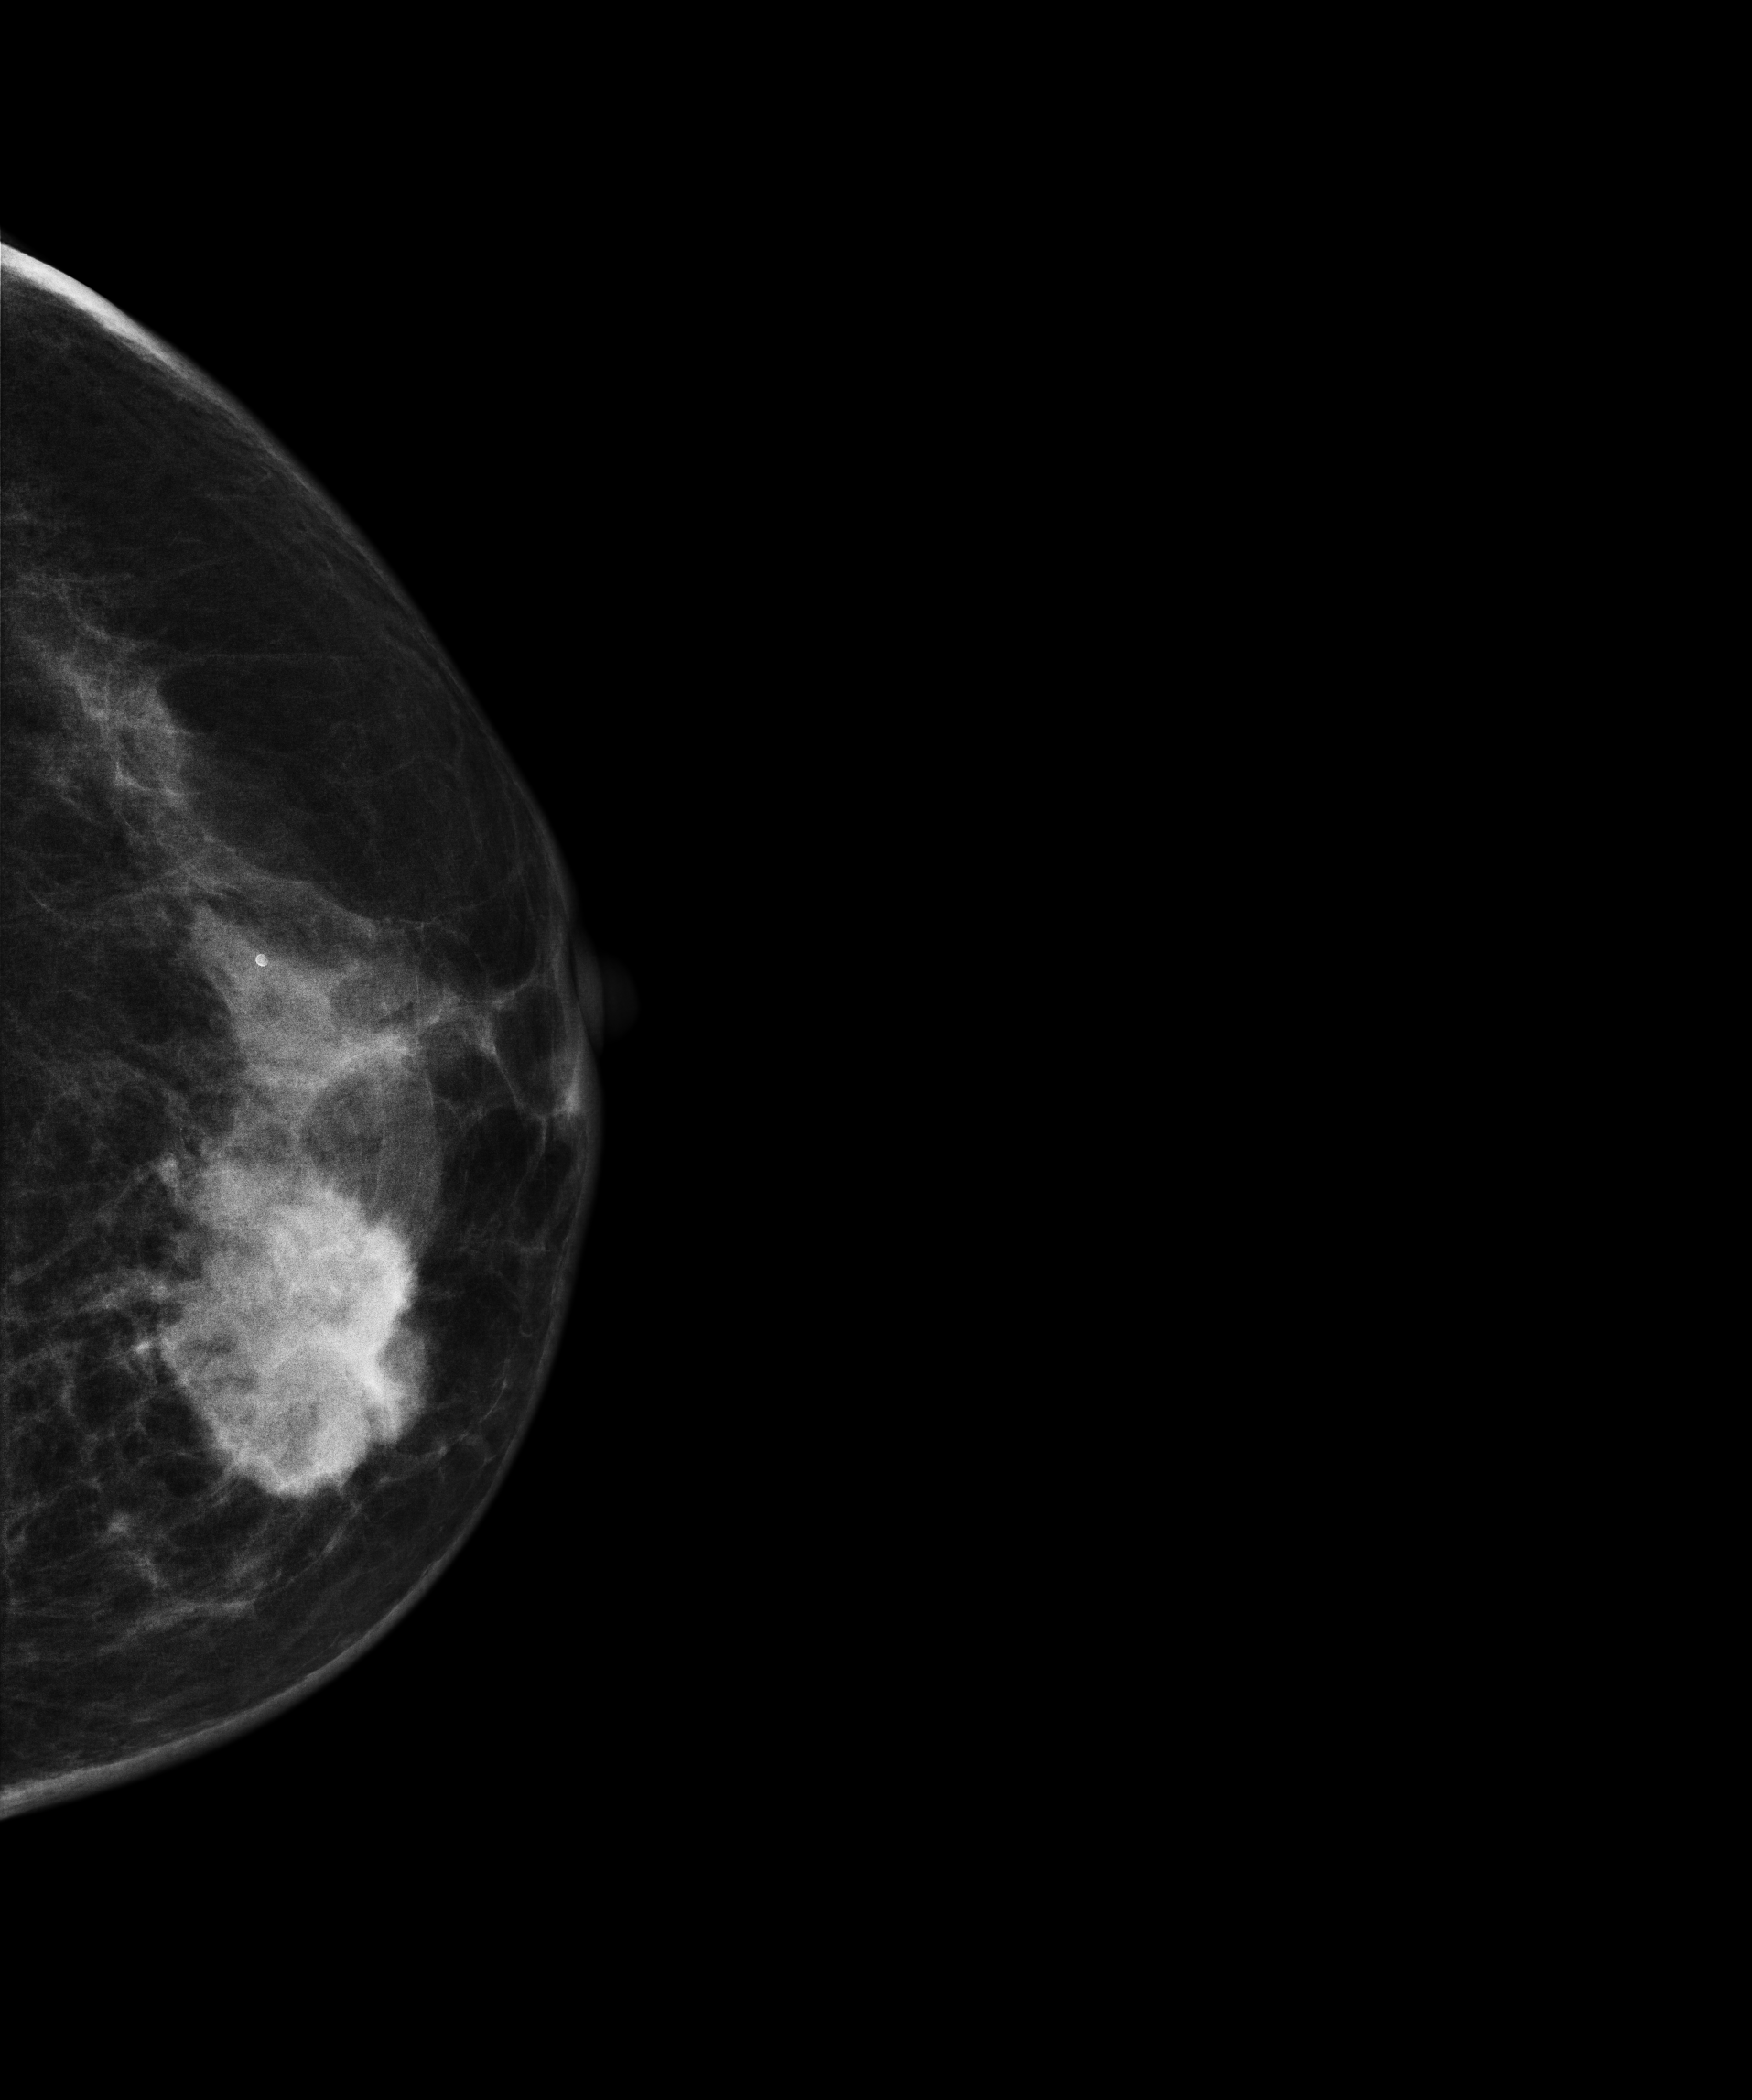
Mammogram, left breast, cranio-caudal view. 64 y/o patient.
This breast has a mass, biopsy-confirmed malignant. Molecular subtype: luminal B.